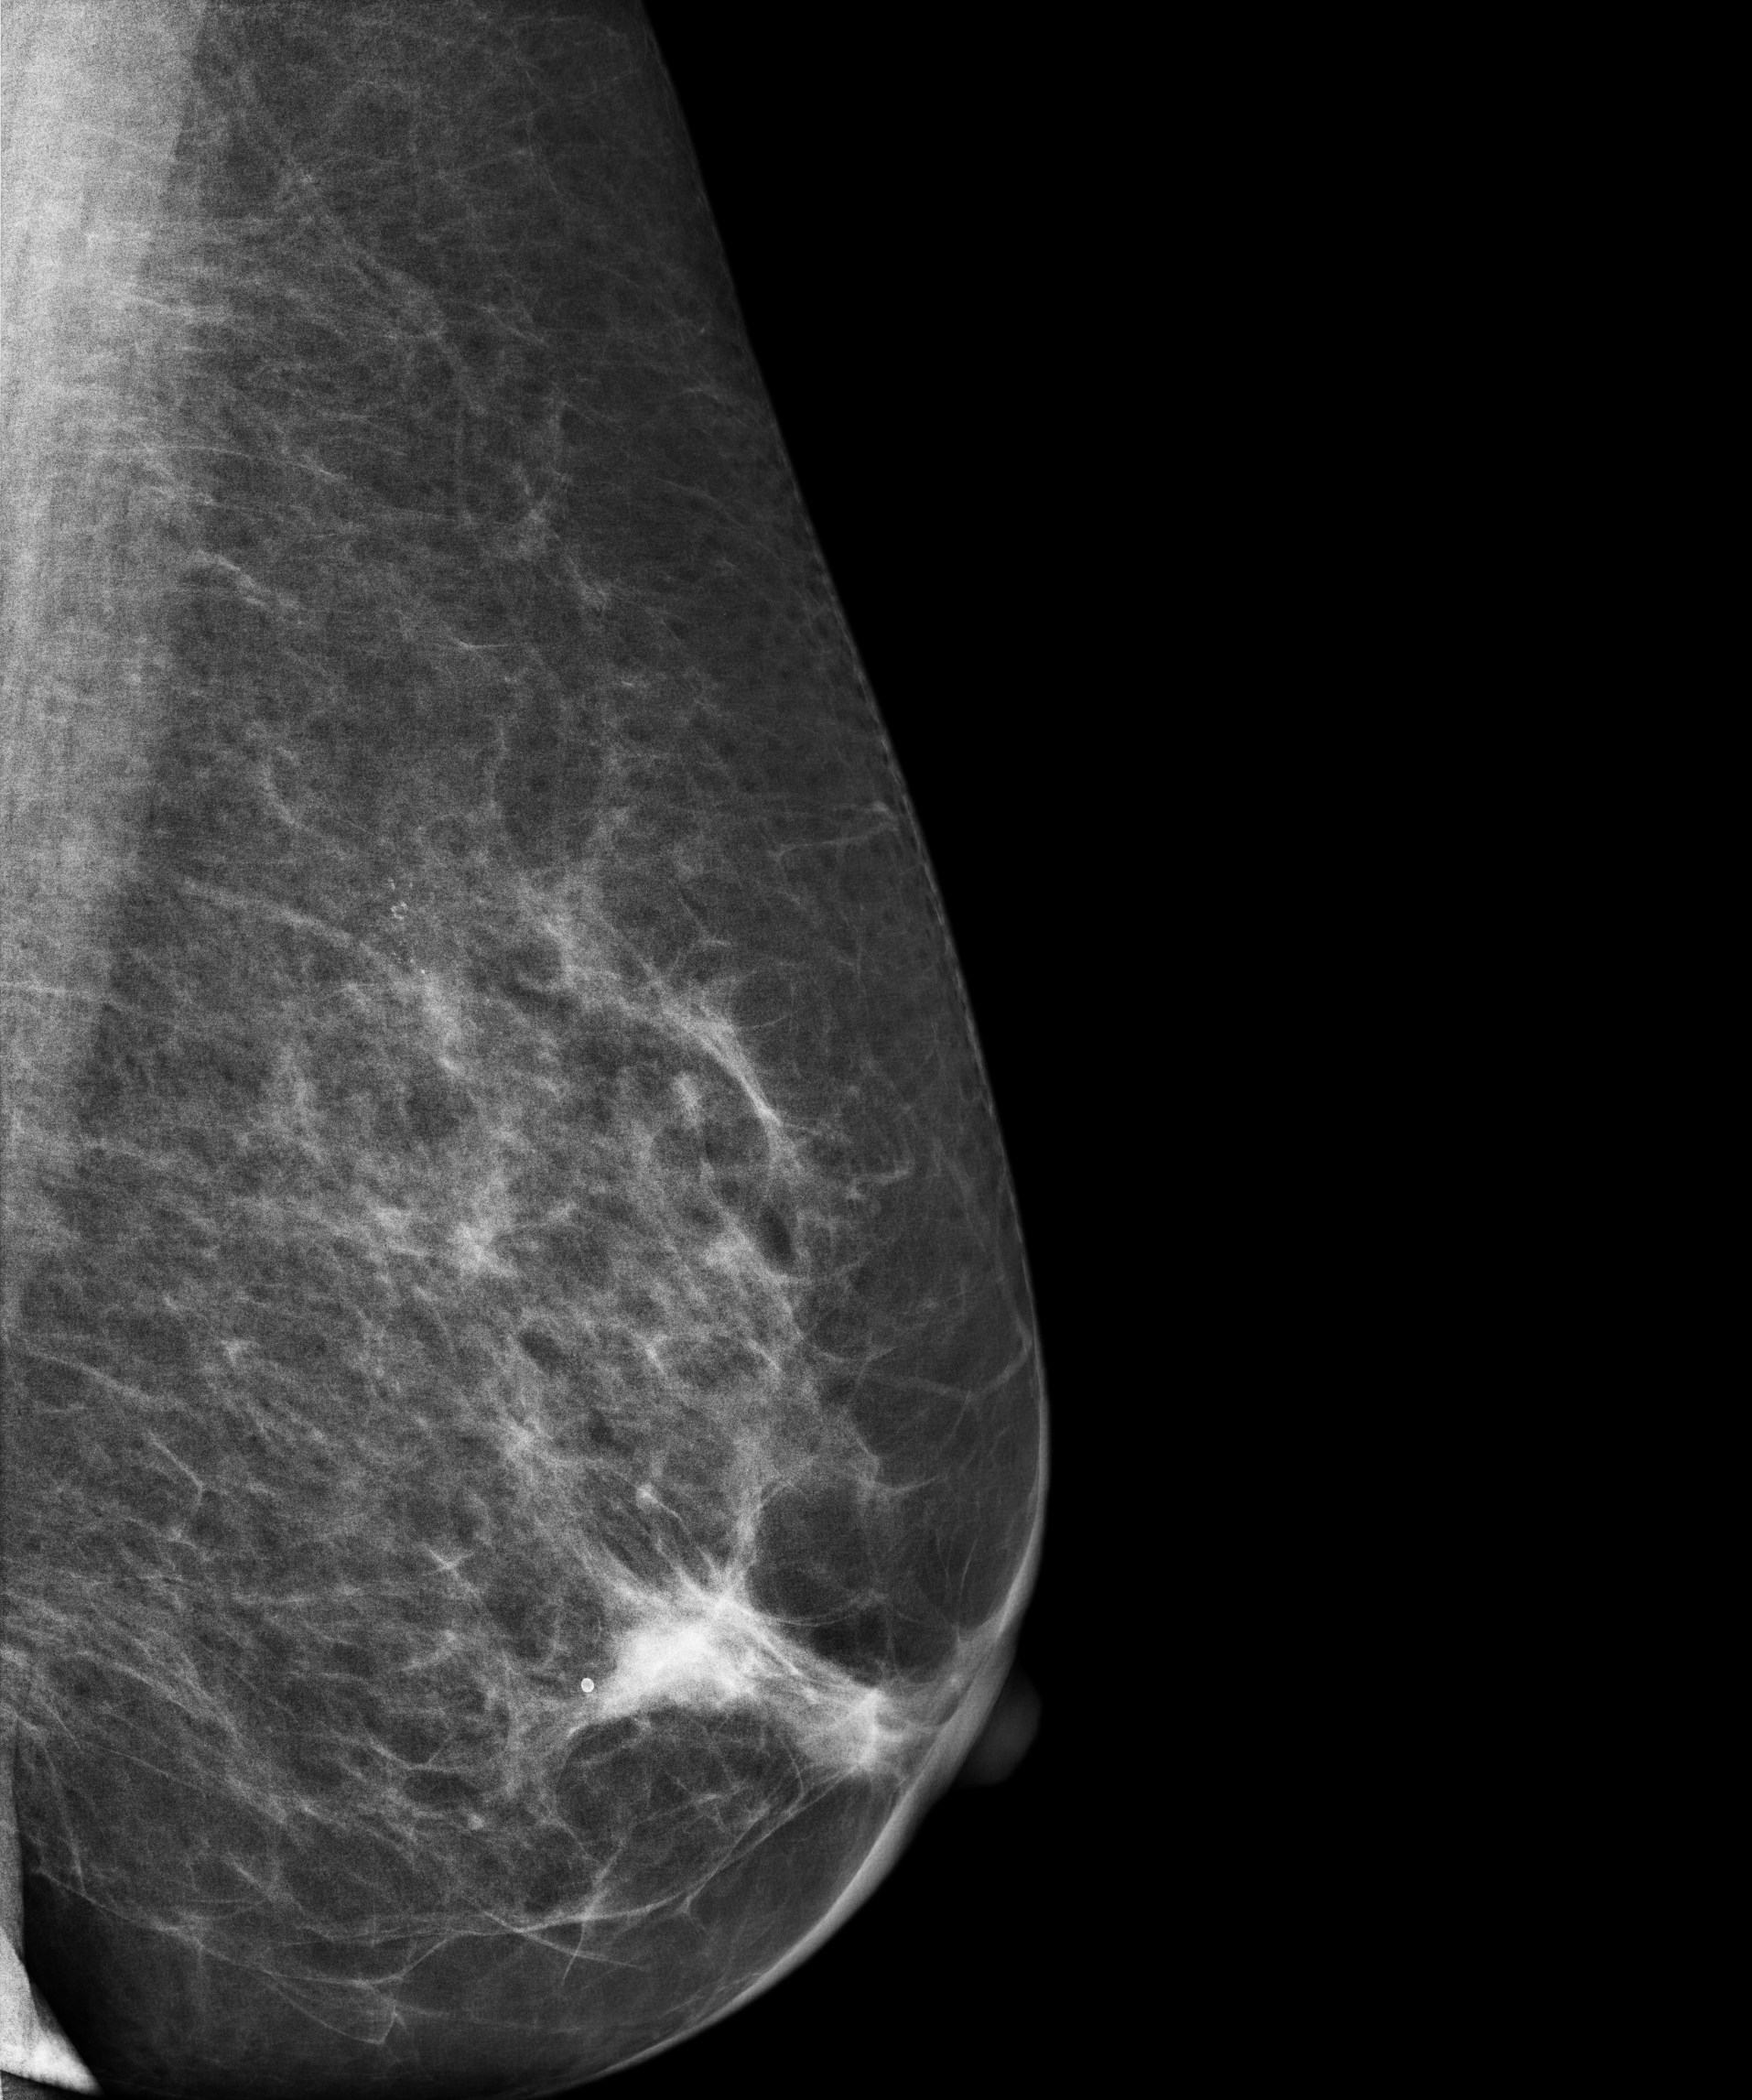
Left-breast mammogram, MLO. 58-year-old patient.
This breast has a mass, biopsy-confirmed malignant. Molecular subtype: luminal A.